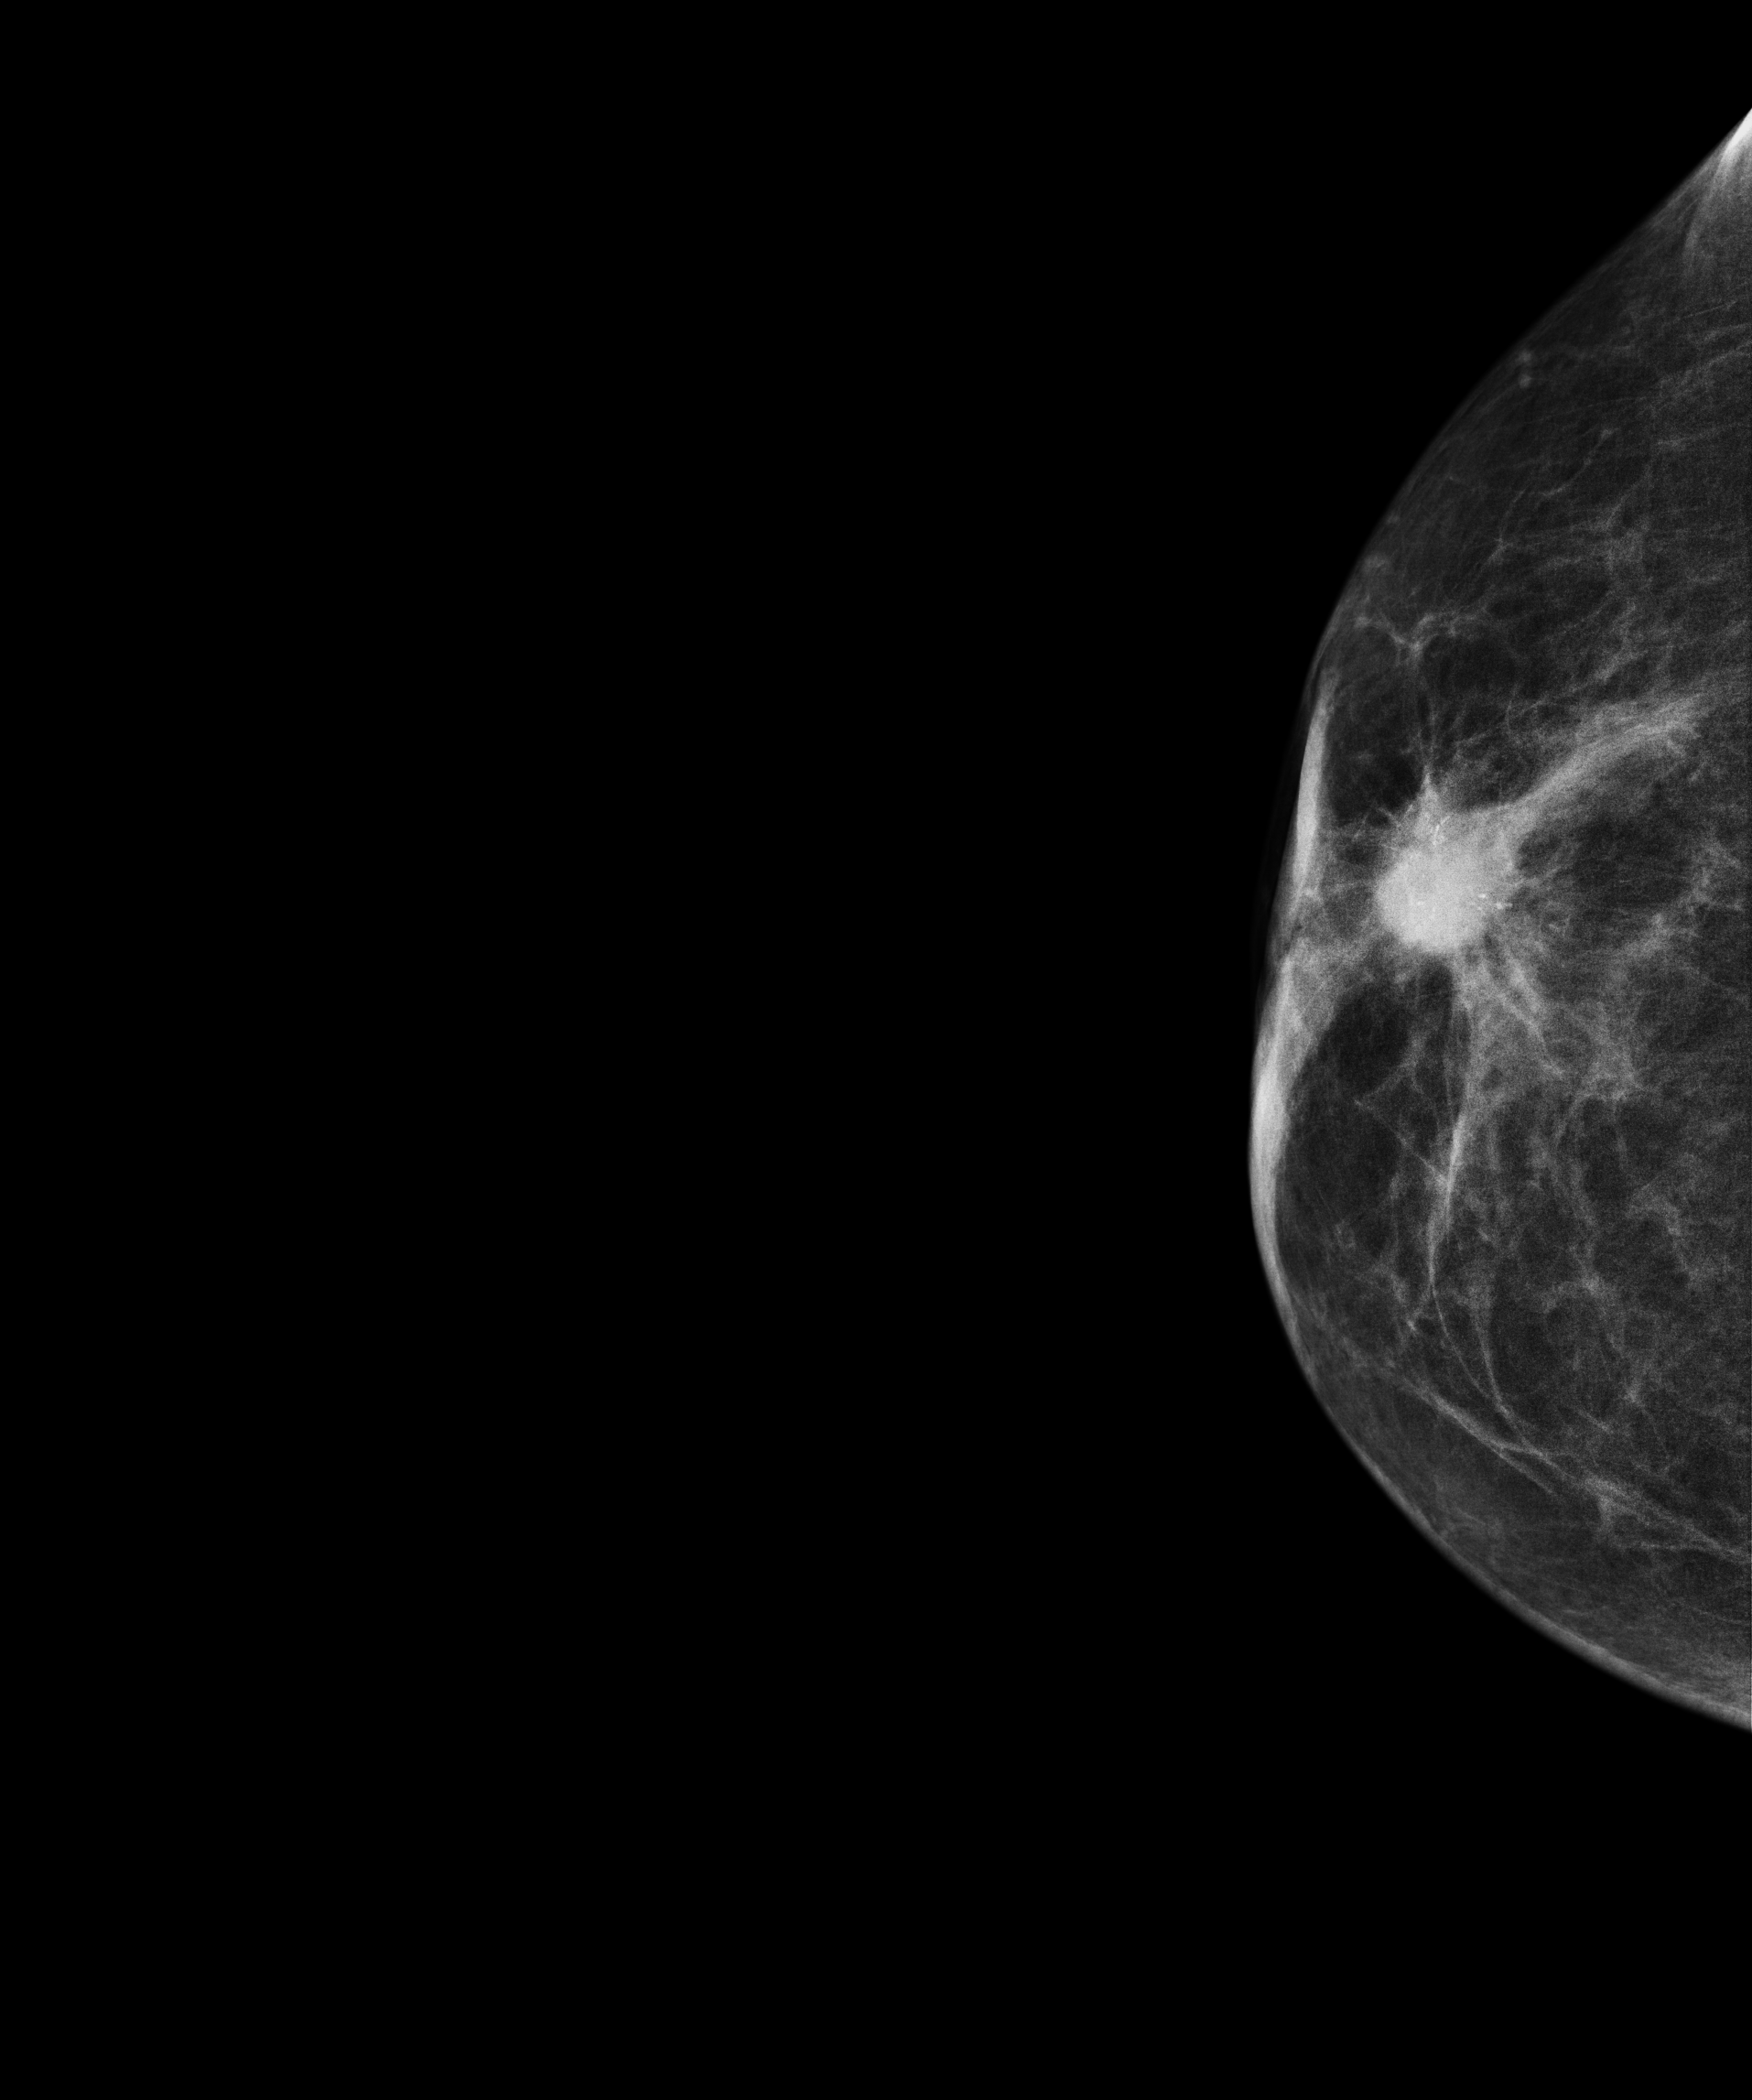
Digital mammography. Right breast, CC projection. 82-year-old patient.
This breast has a mass and calcifications, biopsy-confirmed malignant. Molecular subtype: luminal B.